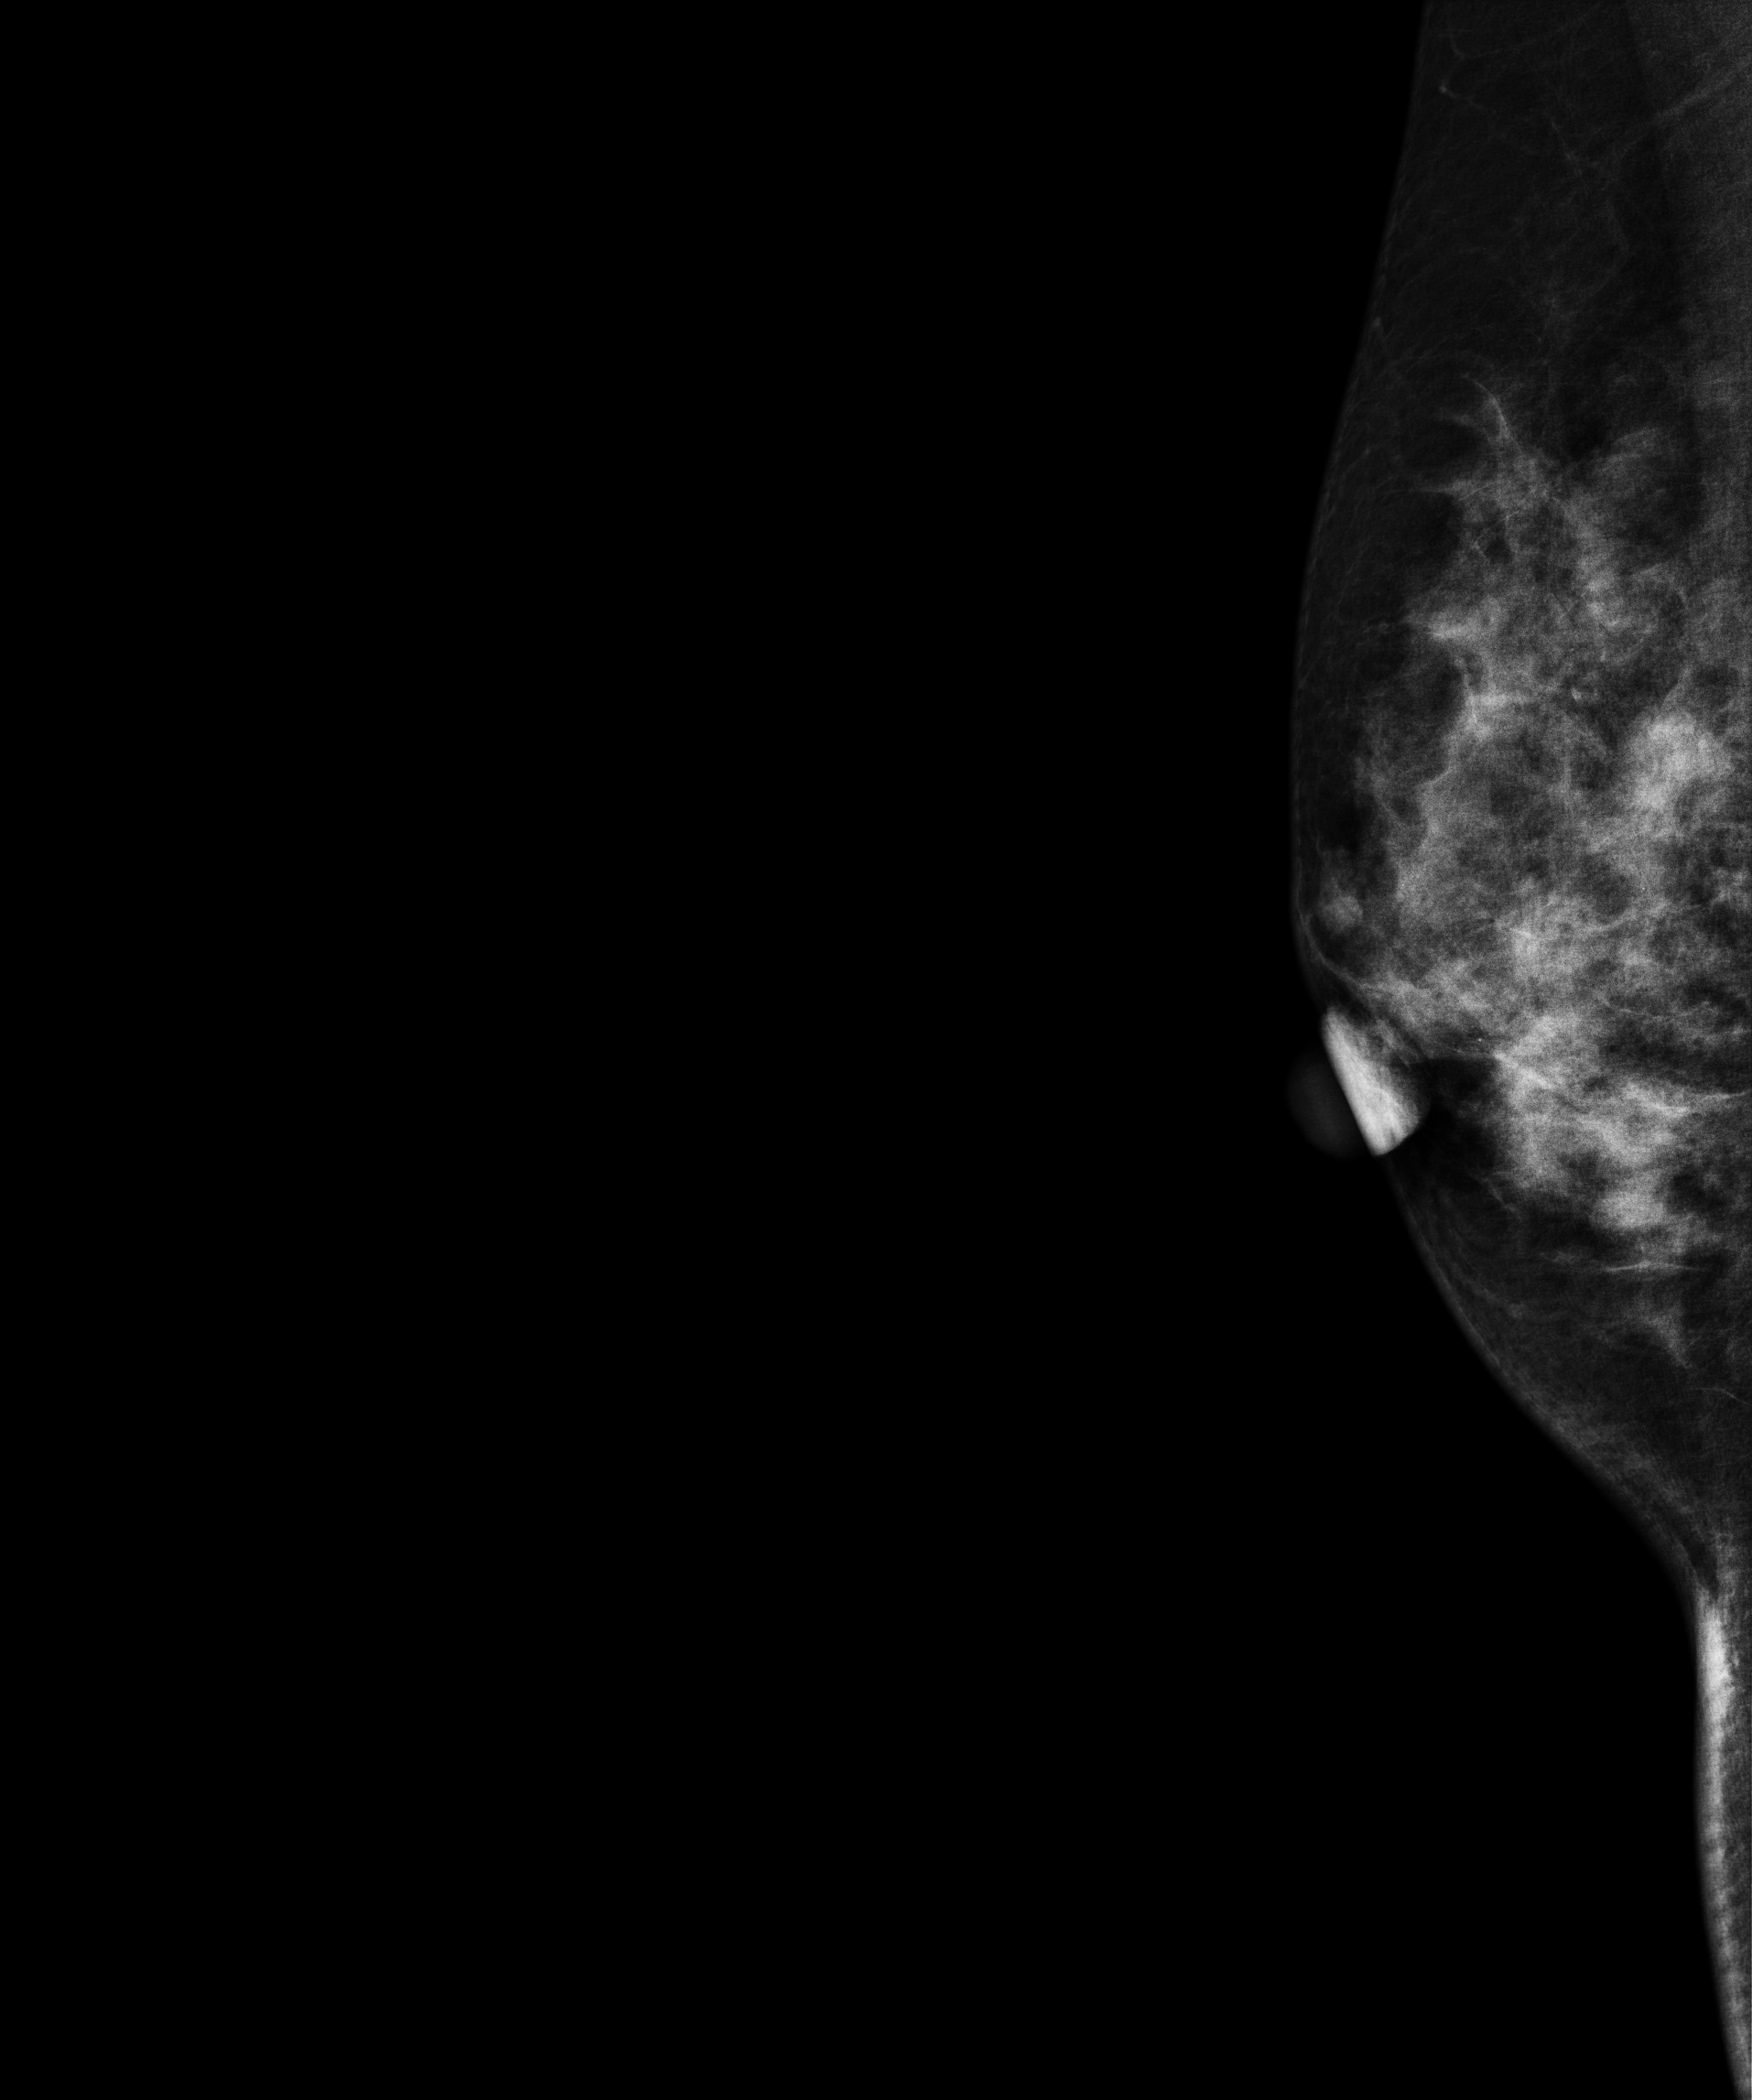
Mammogram, right breast, MLO view. 44 y/o patient.
This breast has a mass, histologically confirmed malignant.